Digital mammography. Right breast, medio-lateral oblique projection. Patient age 49.
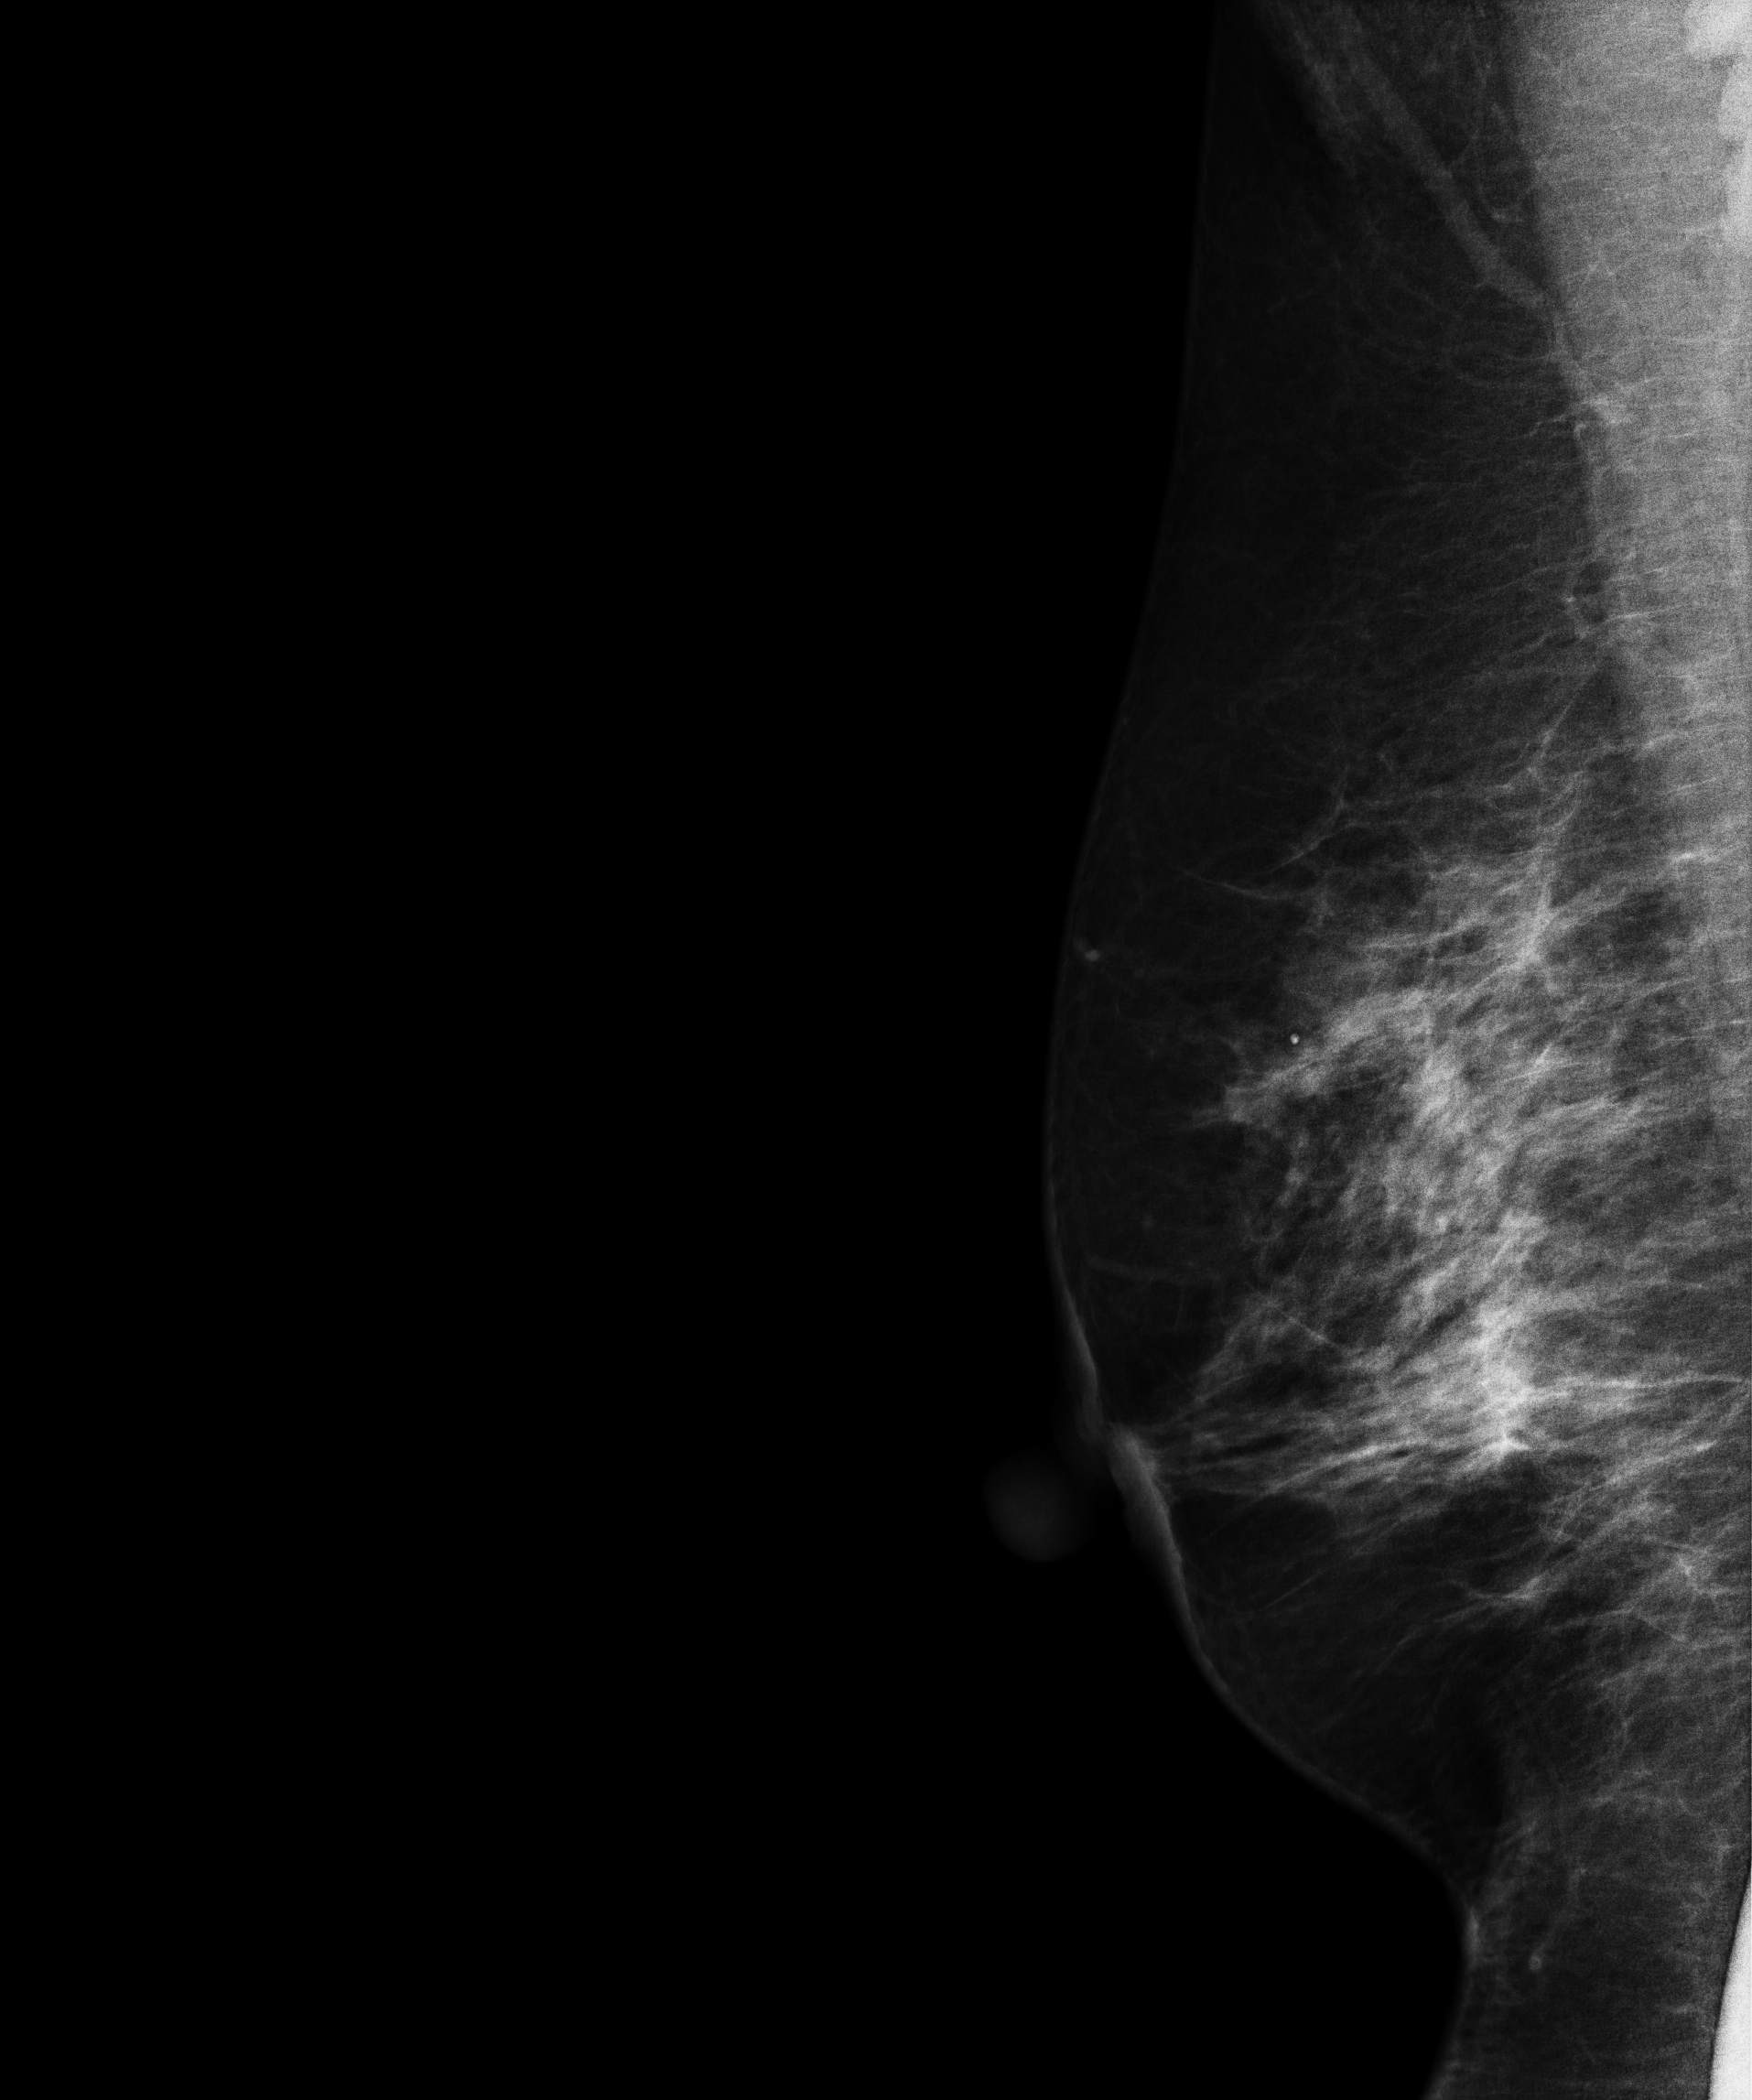
Contralateral breast — no documented abnormality on this side.